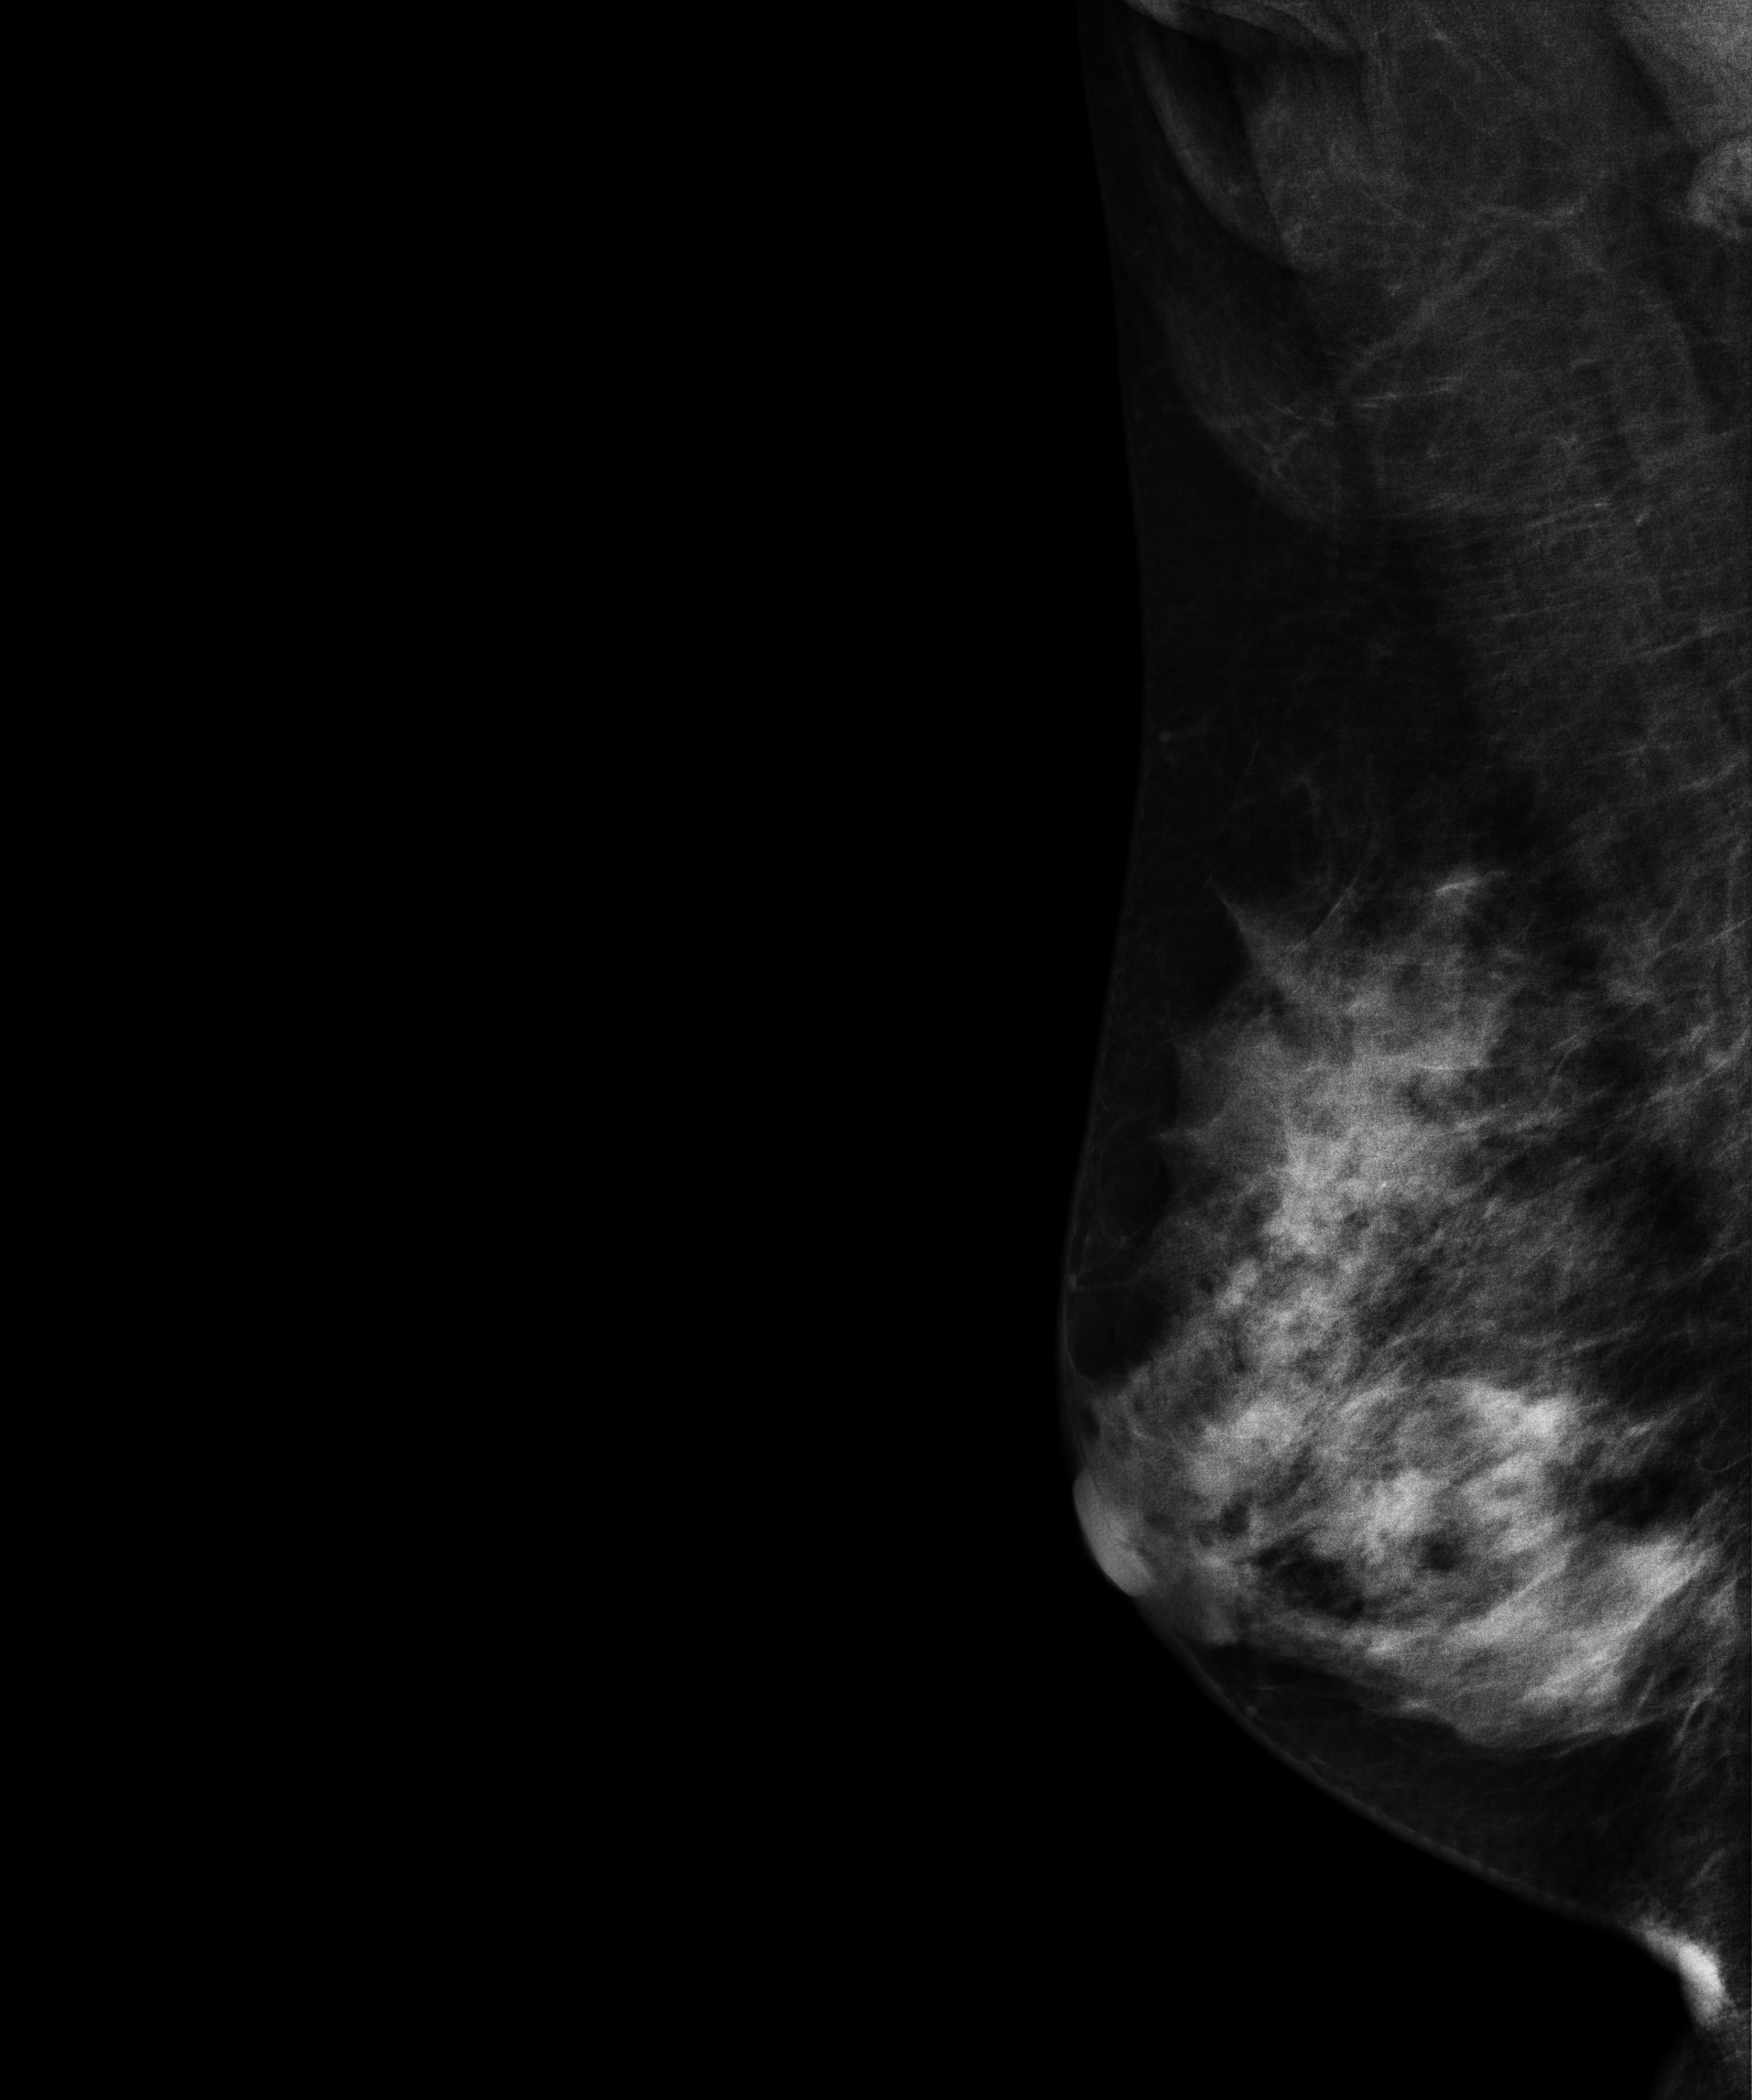
Mammogram — right MLO. 48 y/o patient.
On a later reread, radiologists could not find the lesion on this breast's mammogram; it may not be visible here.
This breast has a mass, biopsy-confirmed benign.